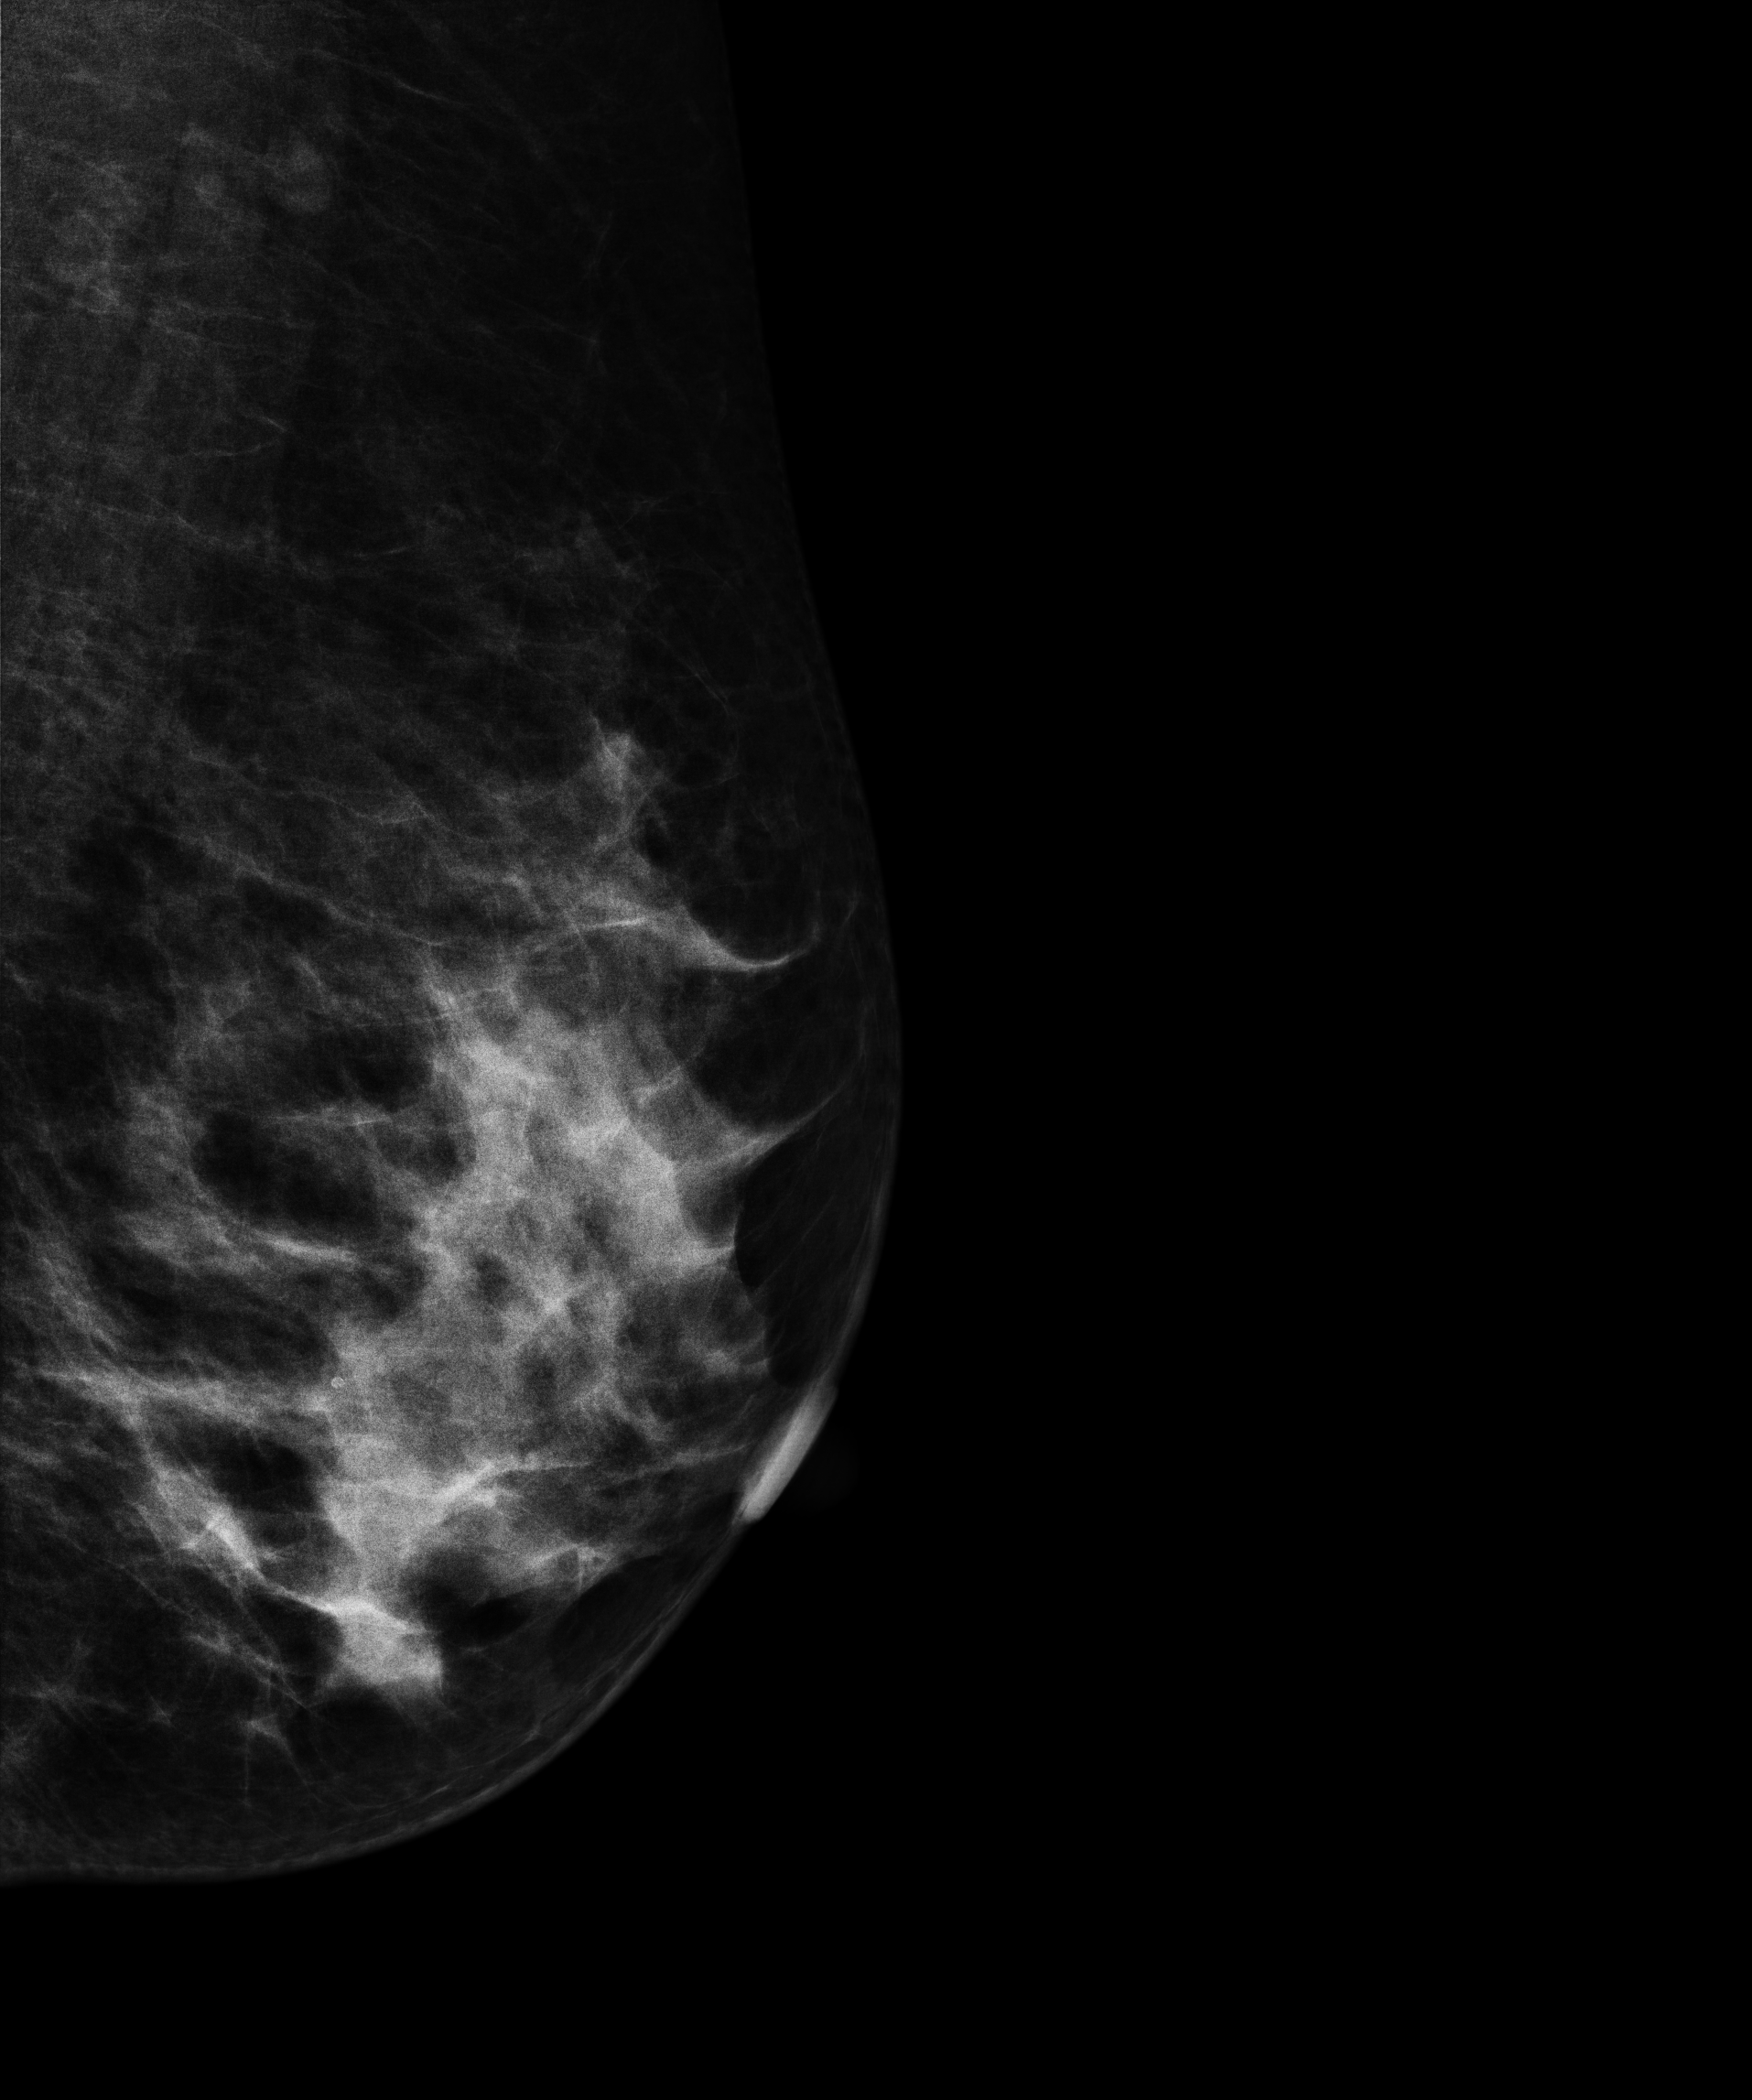
Mammogram, left breast, medio-lateral oblique view. 50 y/o patient.
Contralateral breast — no documented abnormality on this side.